Digital mammography. Left breast, MLO projection. 40-year-old patient.
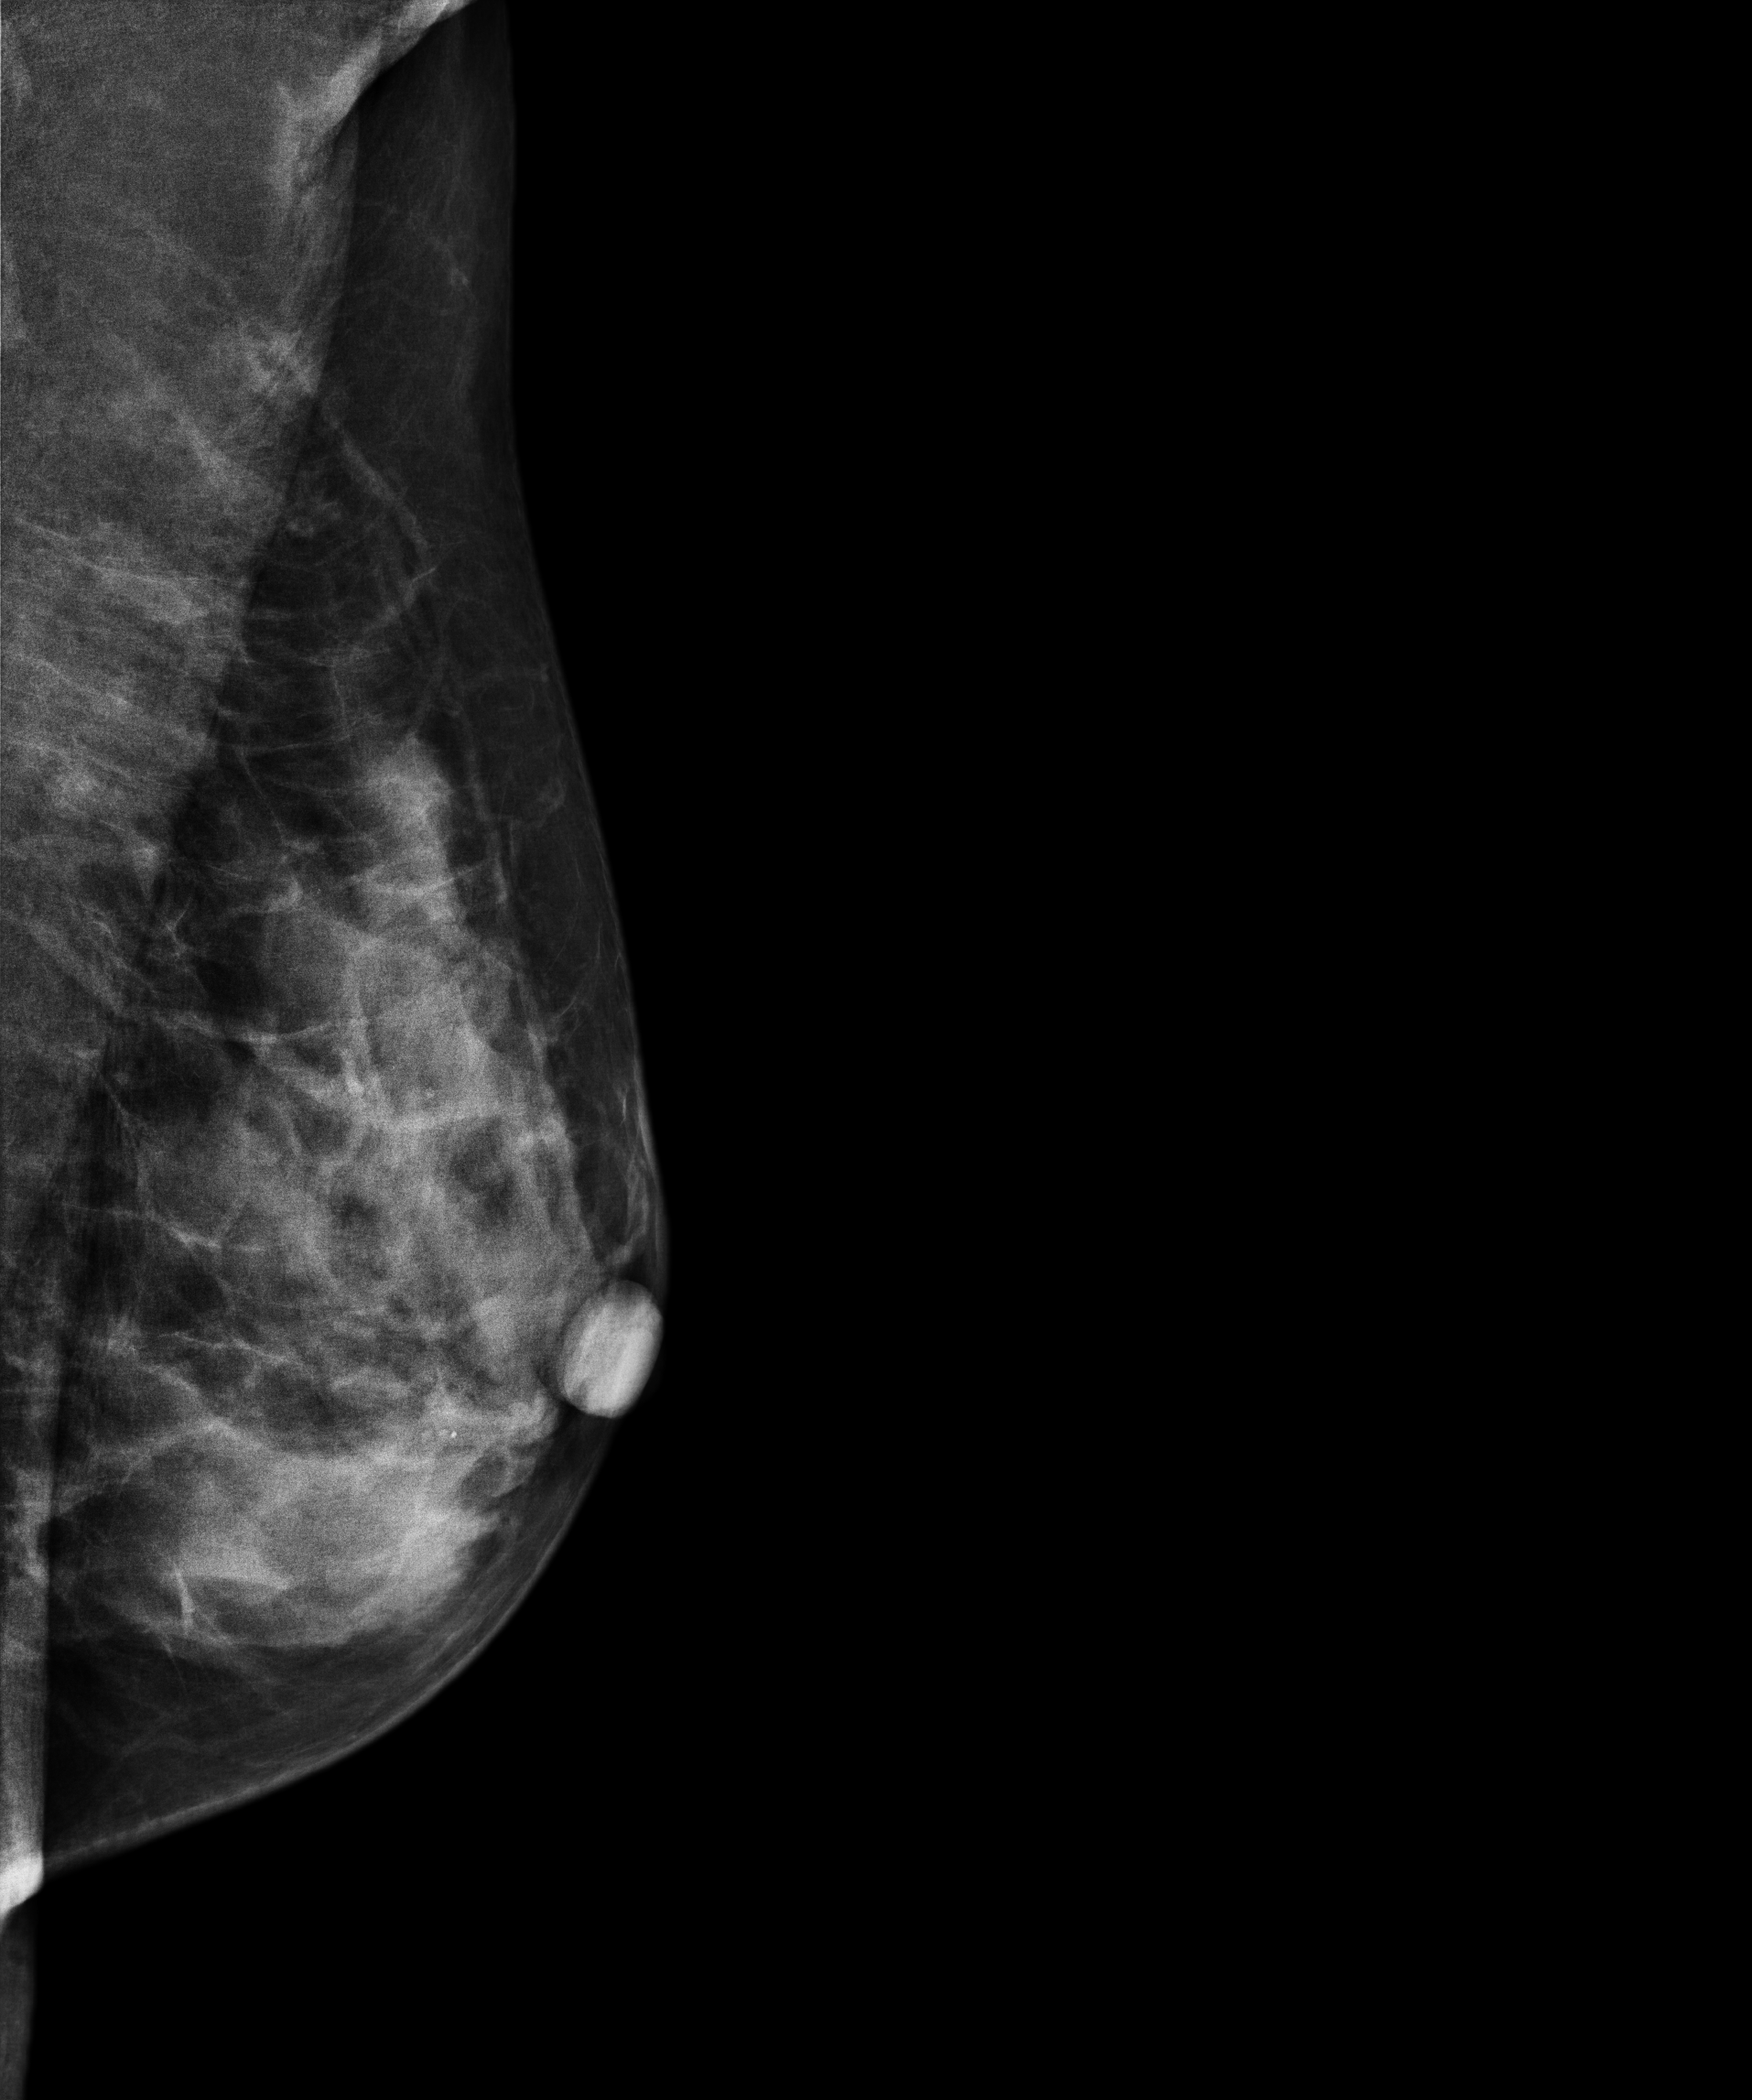
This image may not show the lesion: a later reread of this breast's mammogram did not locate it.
This breast has a mass, pathology-confirmed benign.